Mammogram, right breast, medio-lateral oblique view. 56-year-old patient.
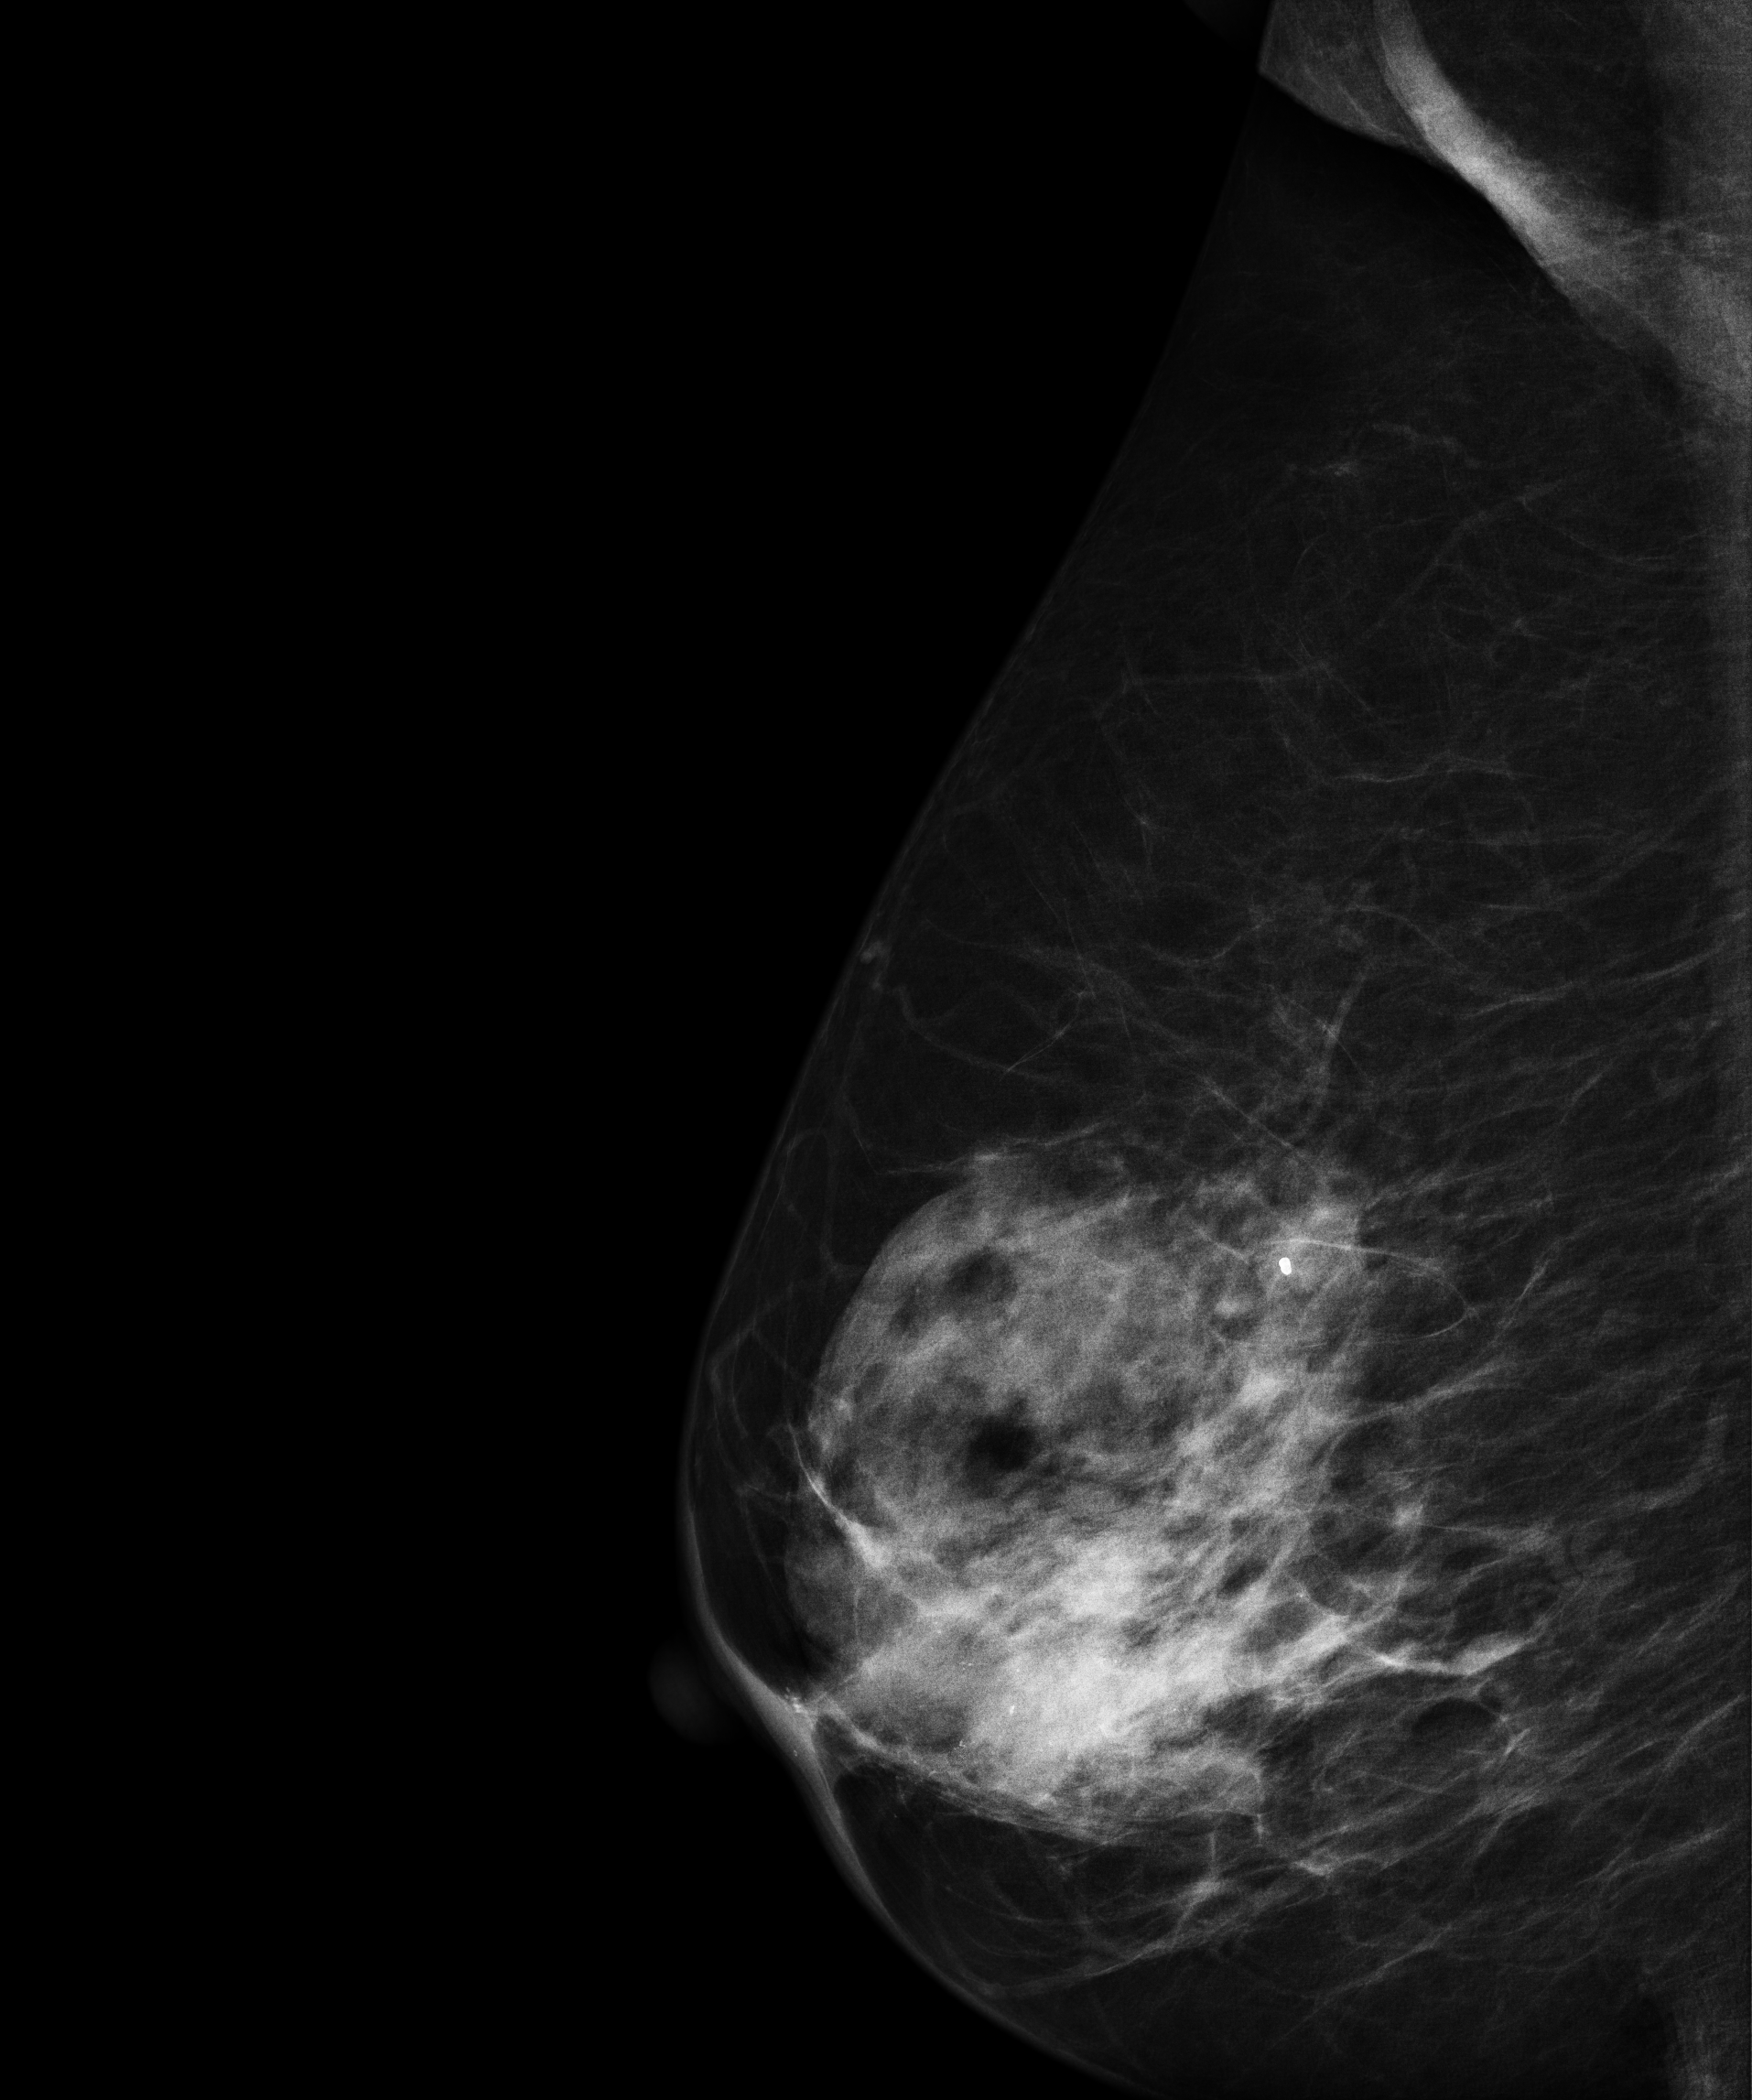
This breast has a mass and calcifications, pathology-confirmed malignant. Molecular subtype: HER2-enriched.